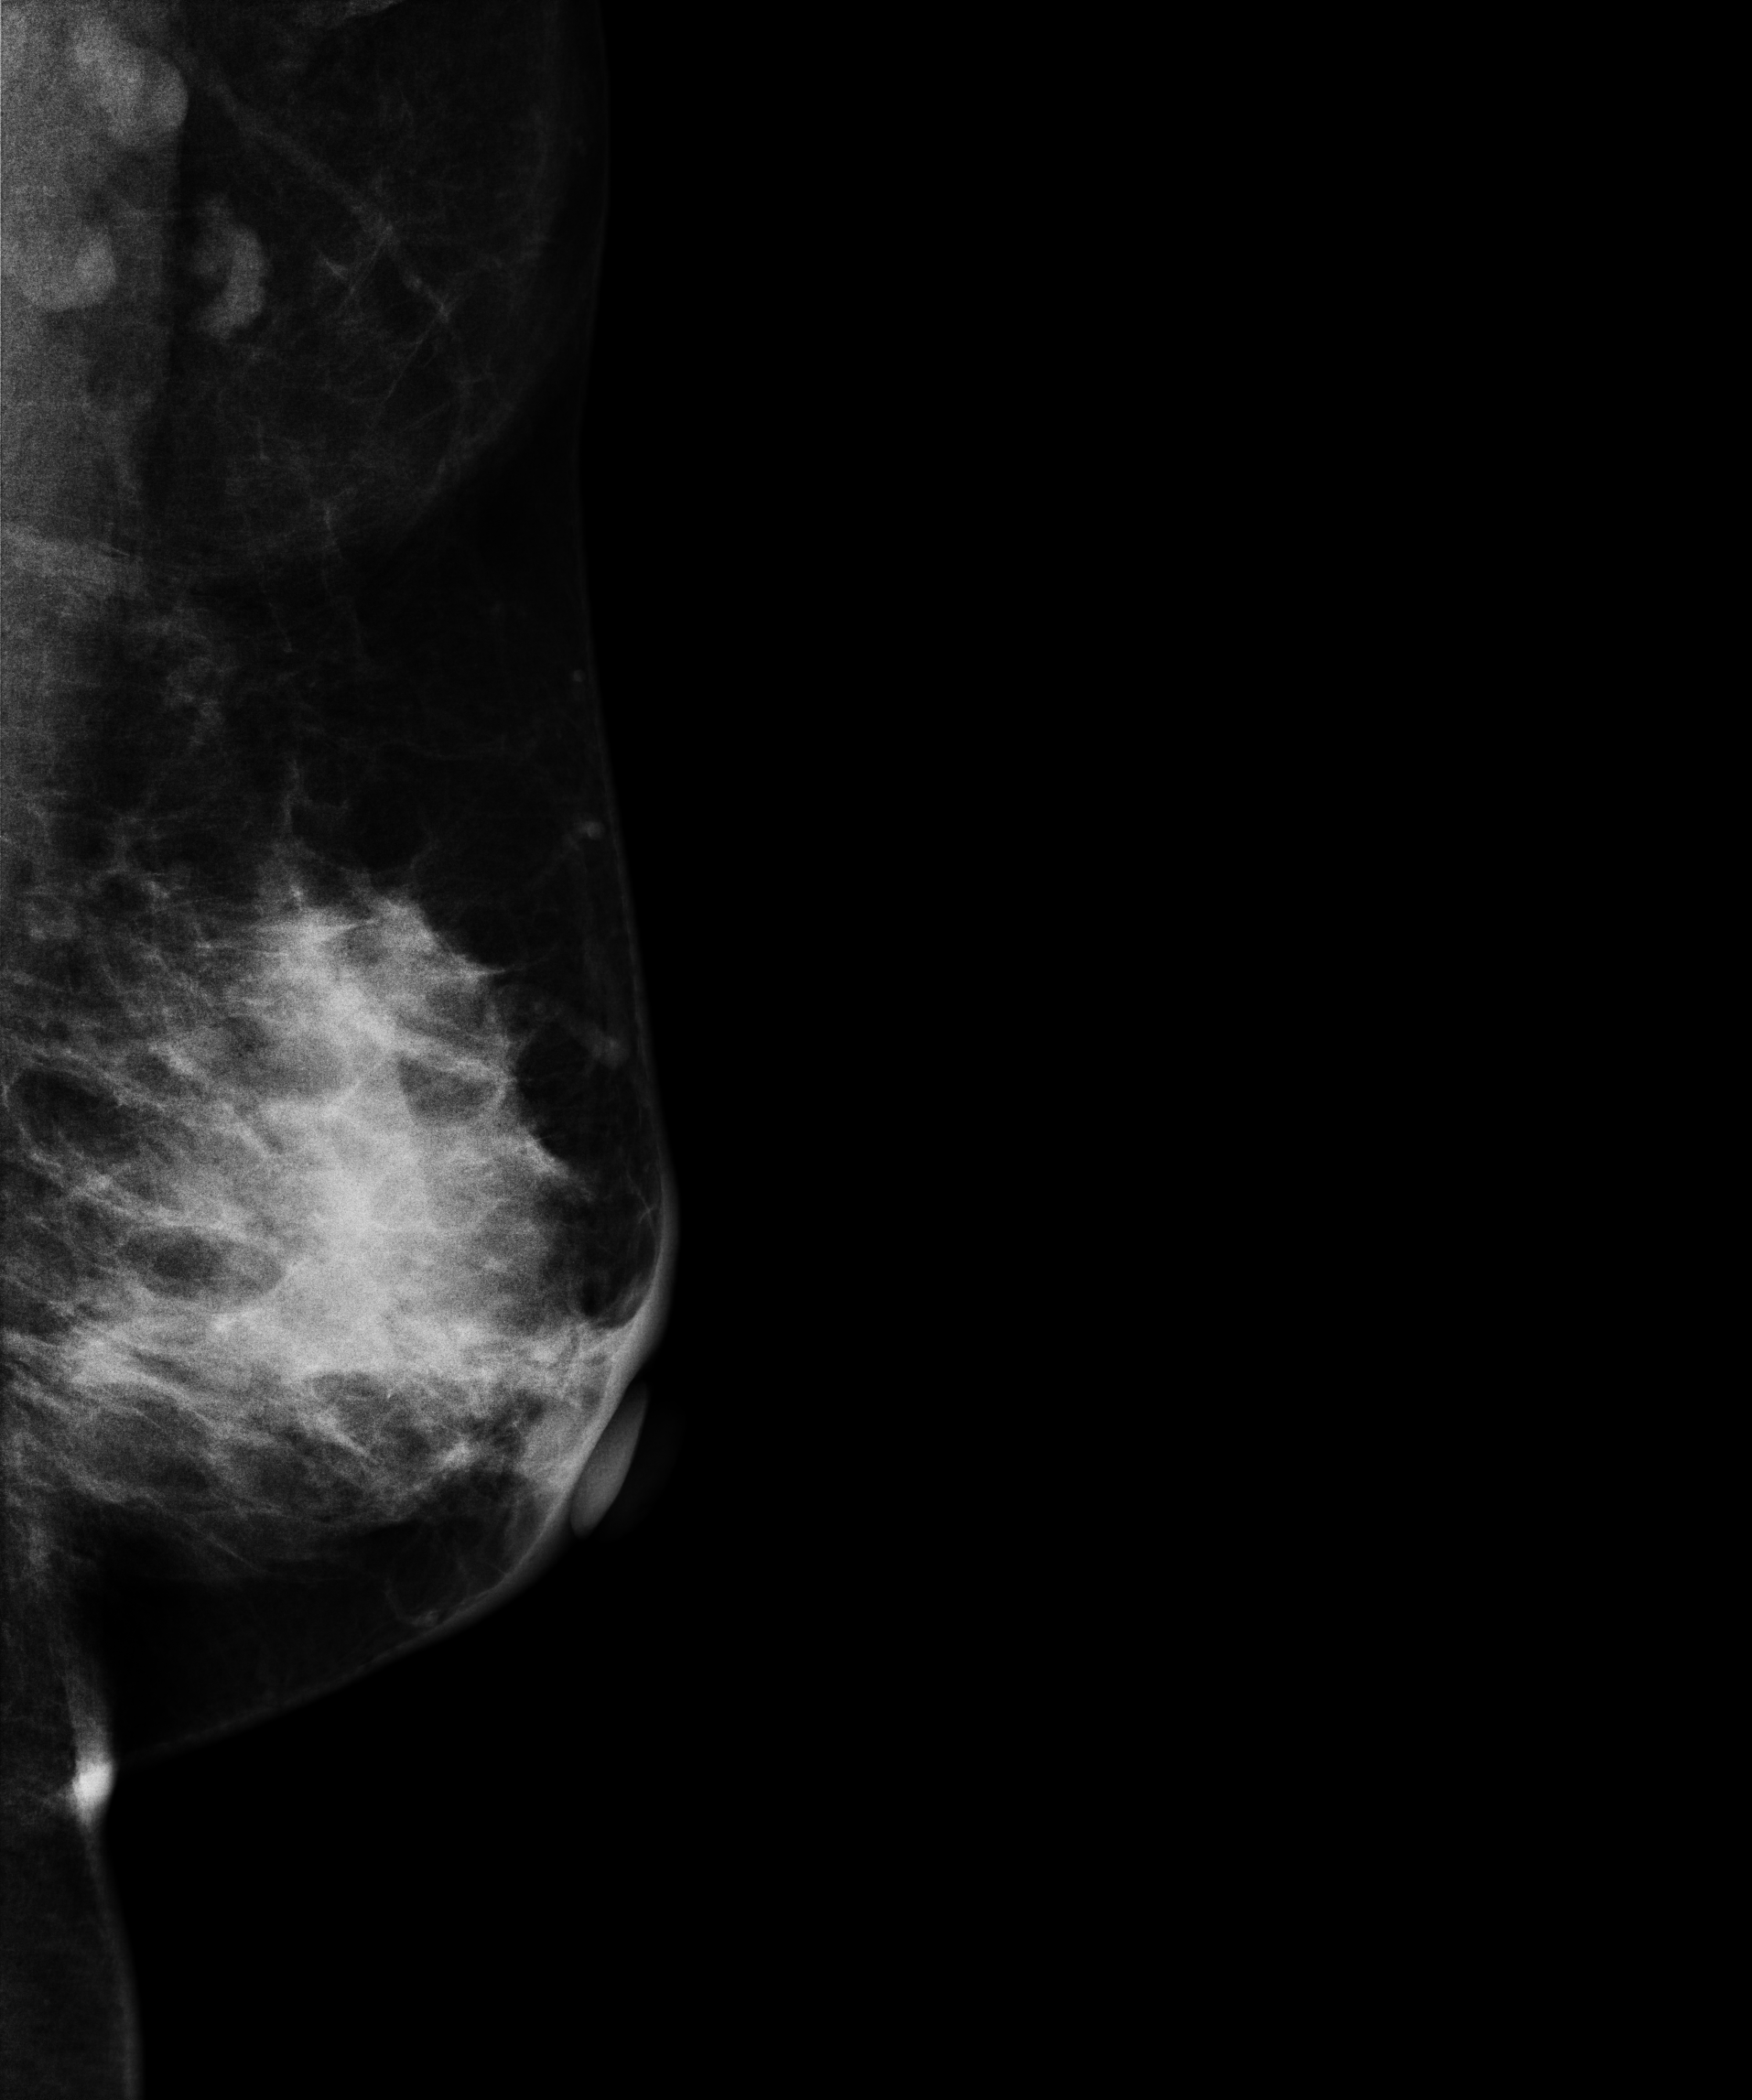
Mammogram — left MLO. Patient age 45.
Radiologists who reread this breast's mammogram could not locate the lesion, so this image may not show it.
This breast has a mass, histologically confirmed benign.